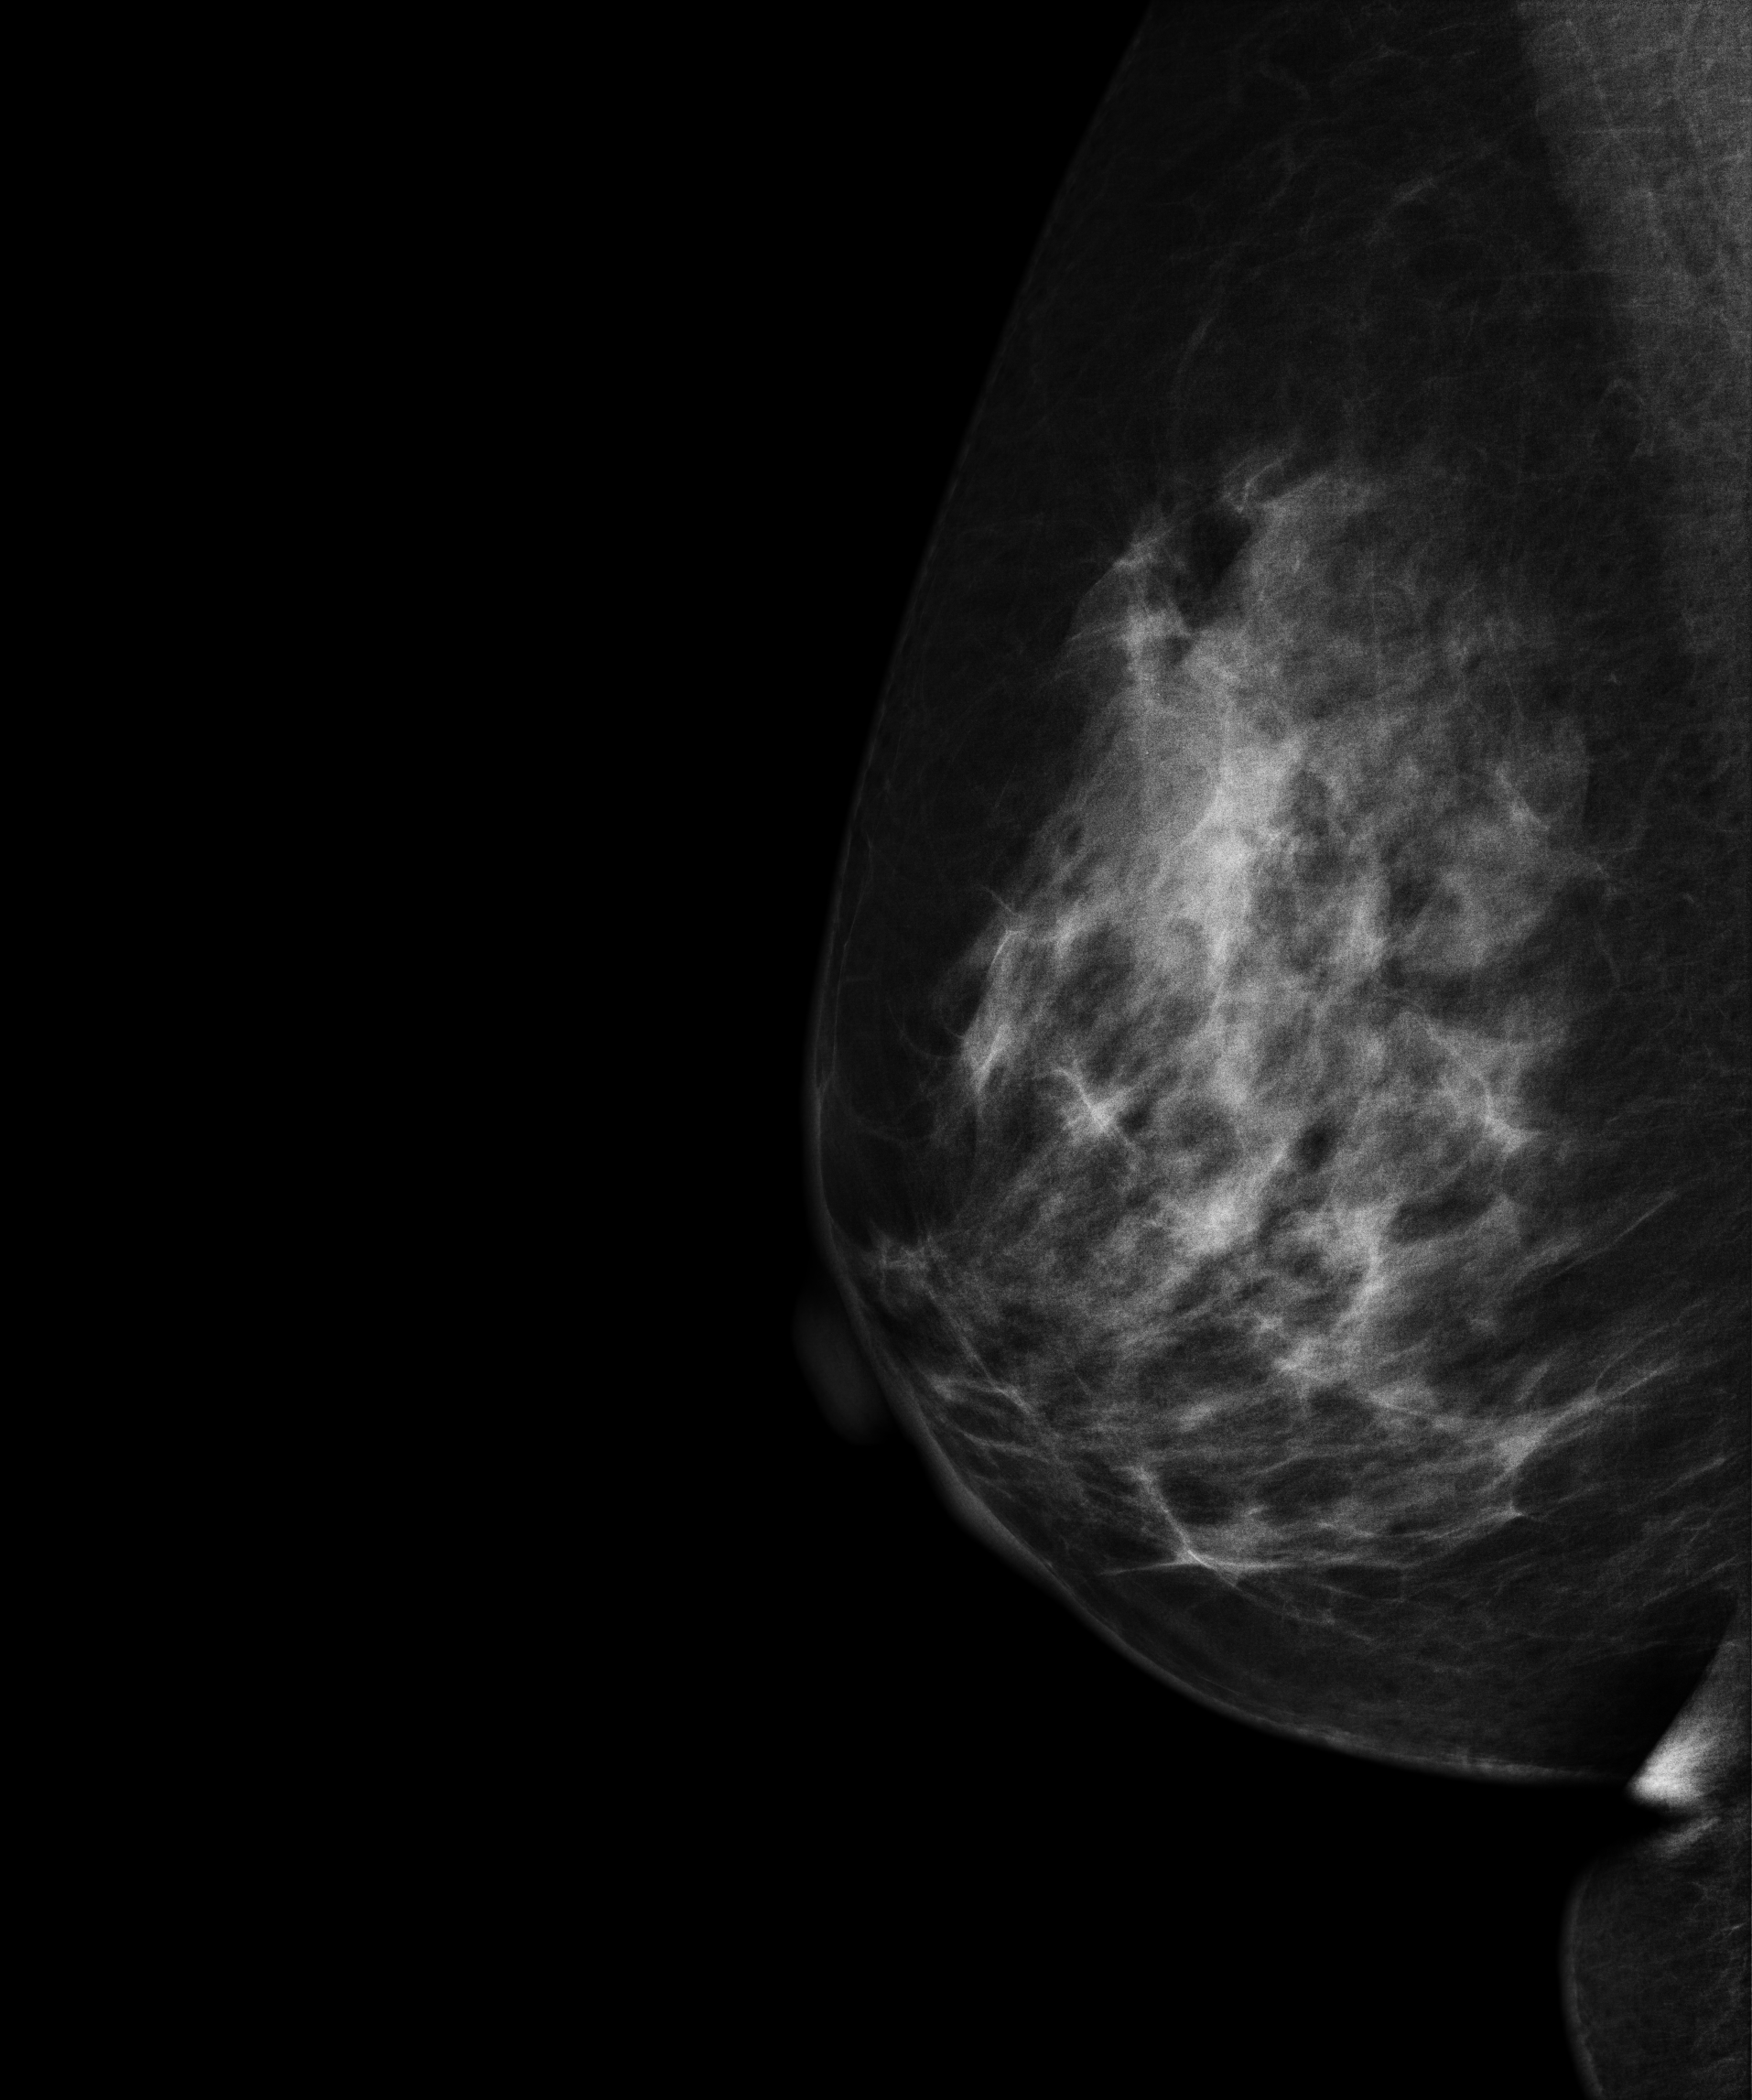
Mammogram — right MLO. 49-year-old patient.
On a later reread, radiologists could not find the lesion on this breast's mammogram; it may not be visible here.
This breast has a mass, histologically confirmed malignant. Molecular subtype: luminal B.